Mammogram, left breast, medio-lateral oblique view. 64 y/o patient.
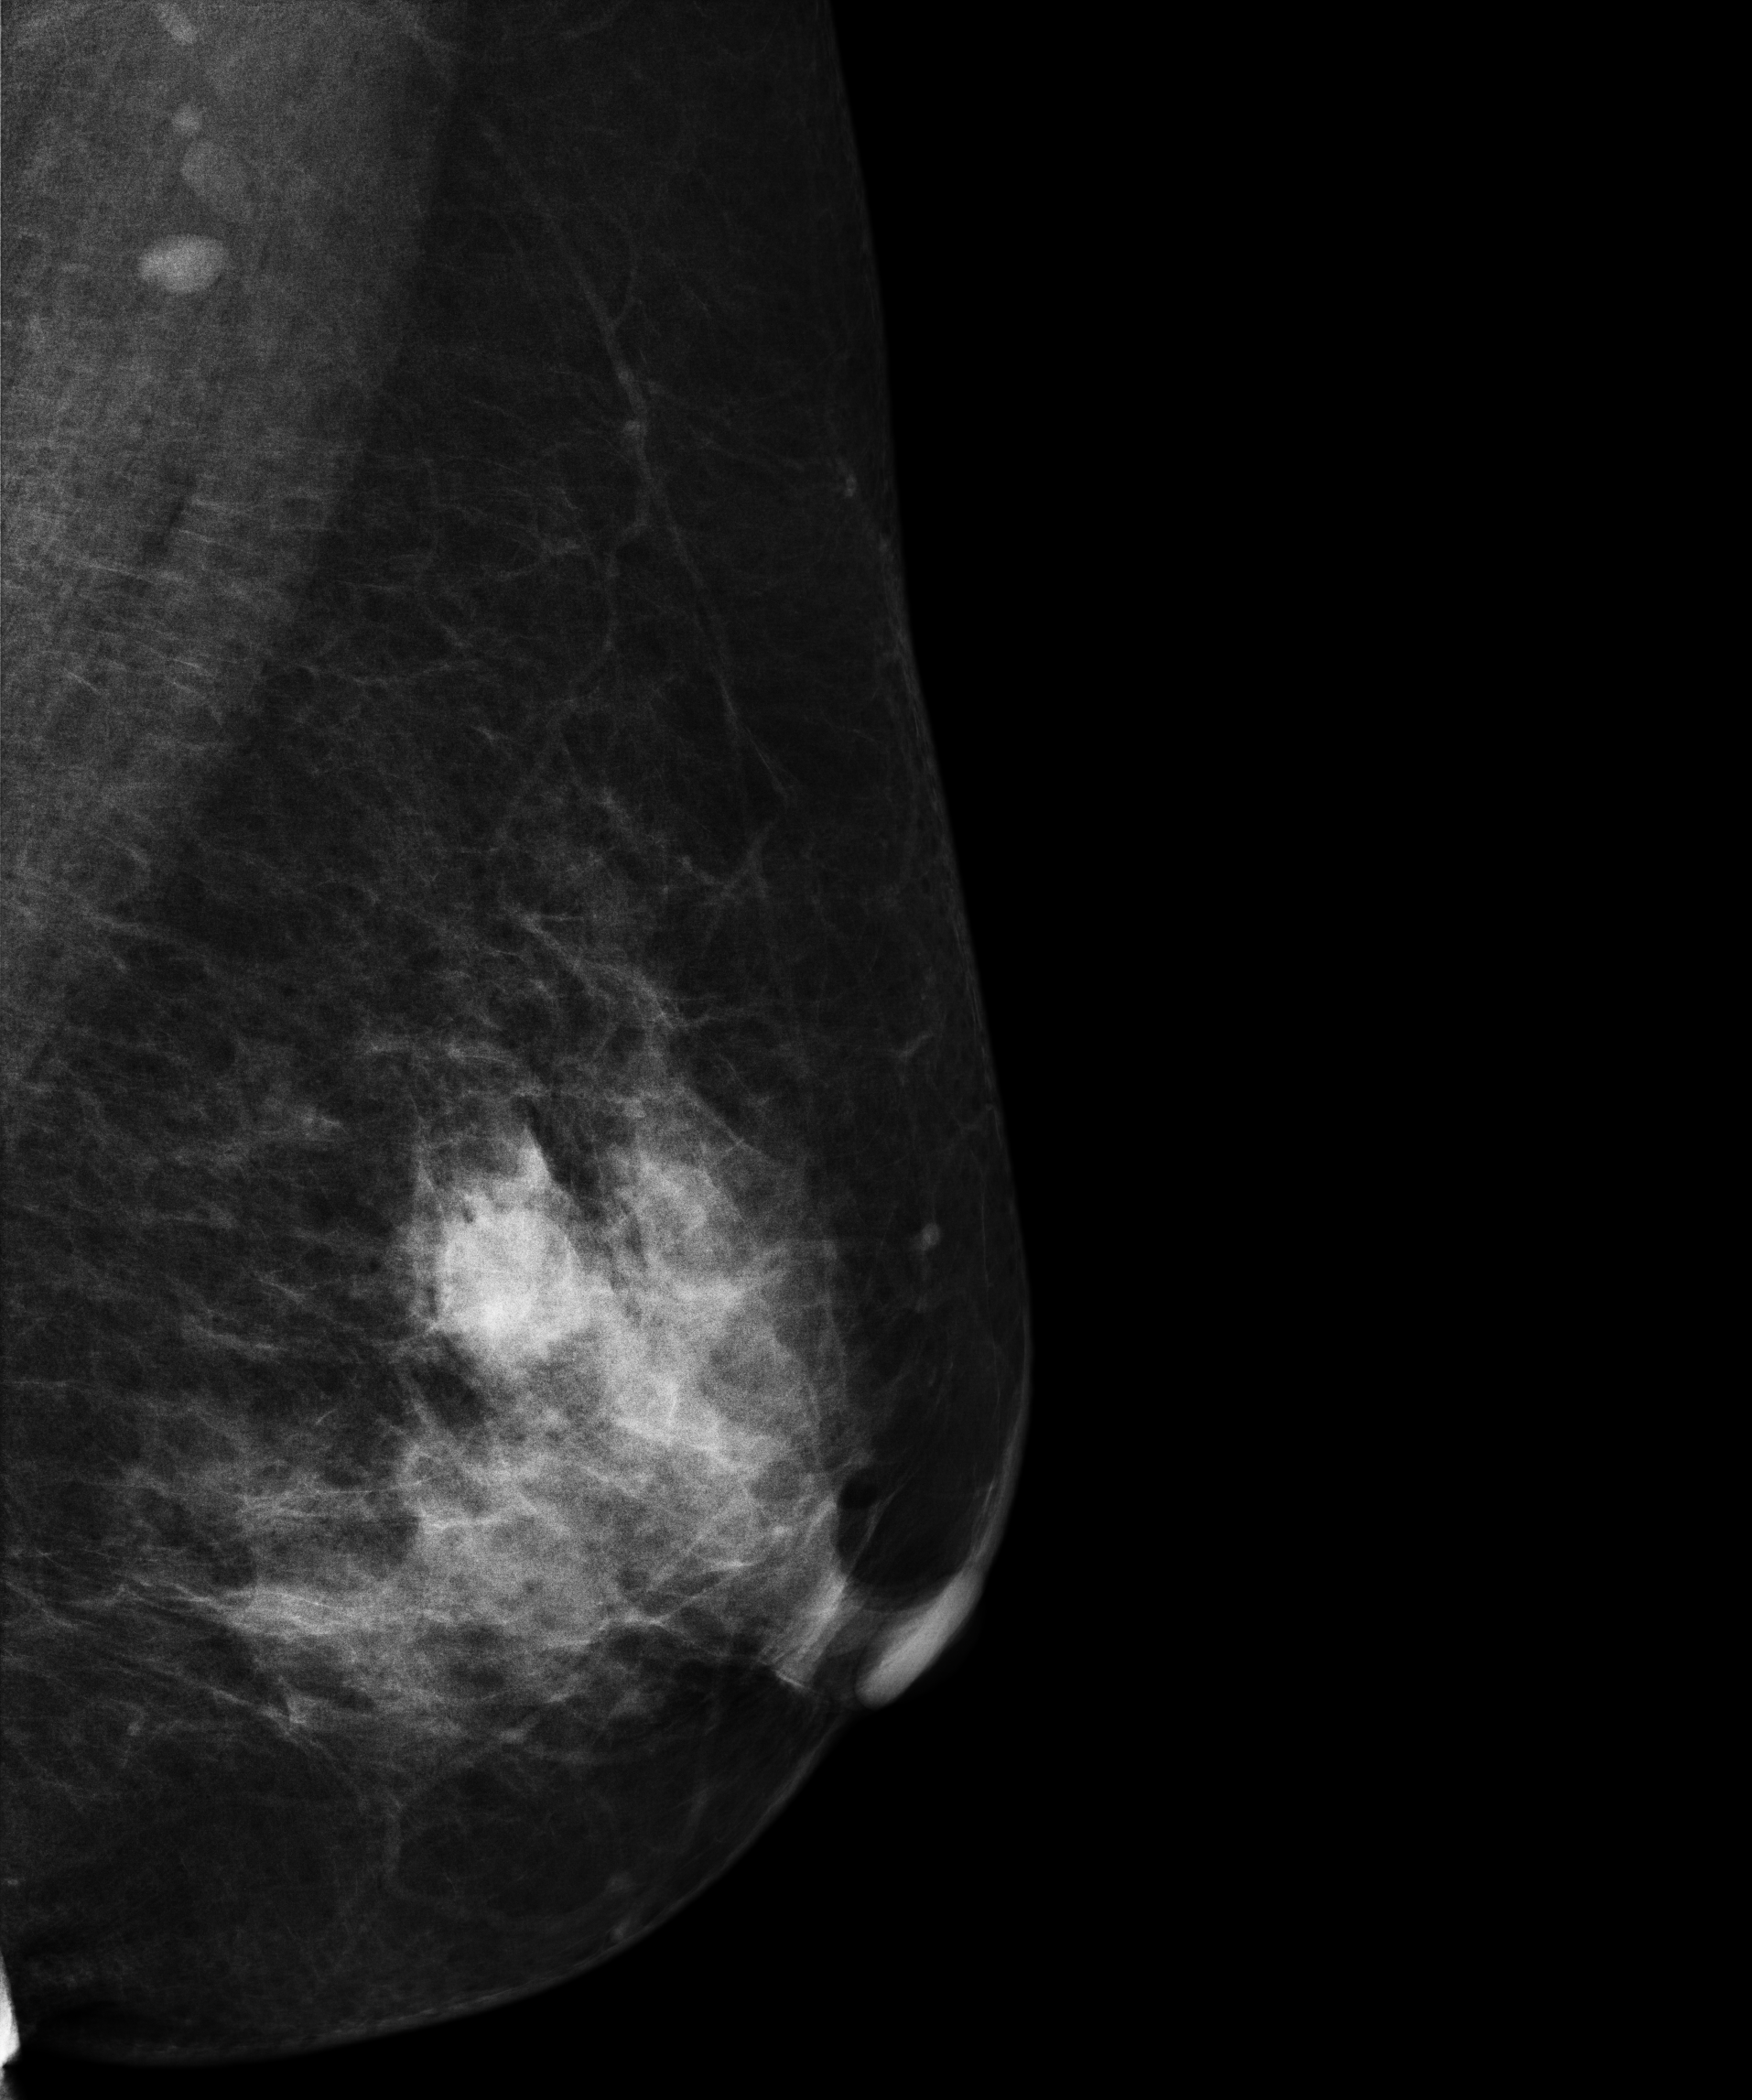
This breast has a mass, pathology-confirmed malignant. Molecular subtype: luminal A.